Cranio-caudal mammogram of the right breast. 45-year-old patient.
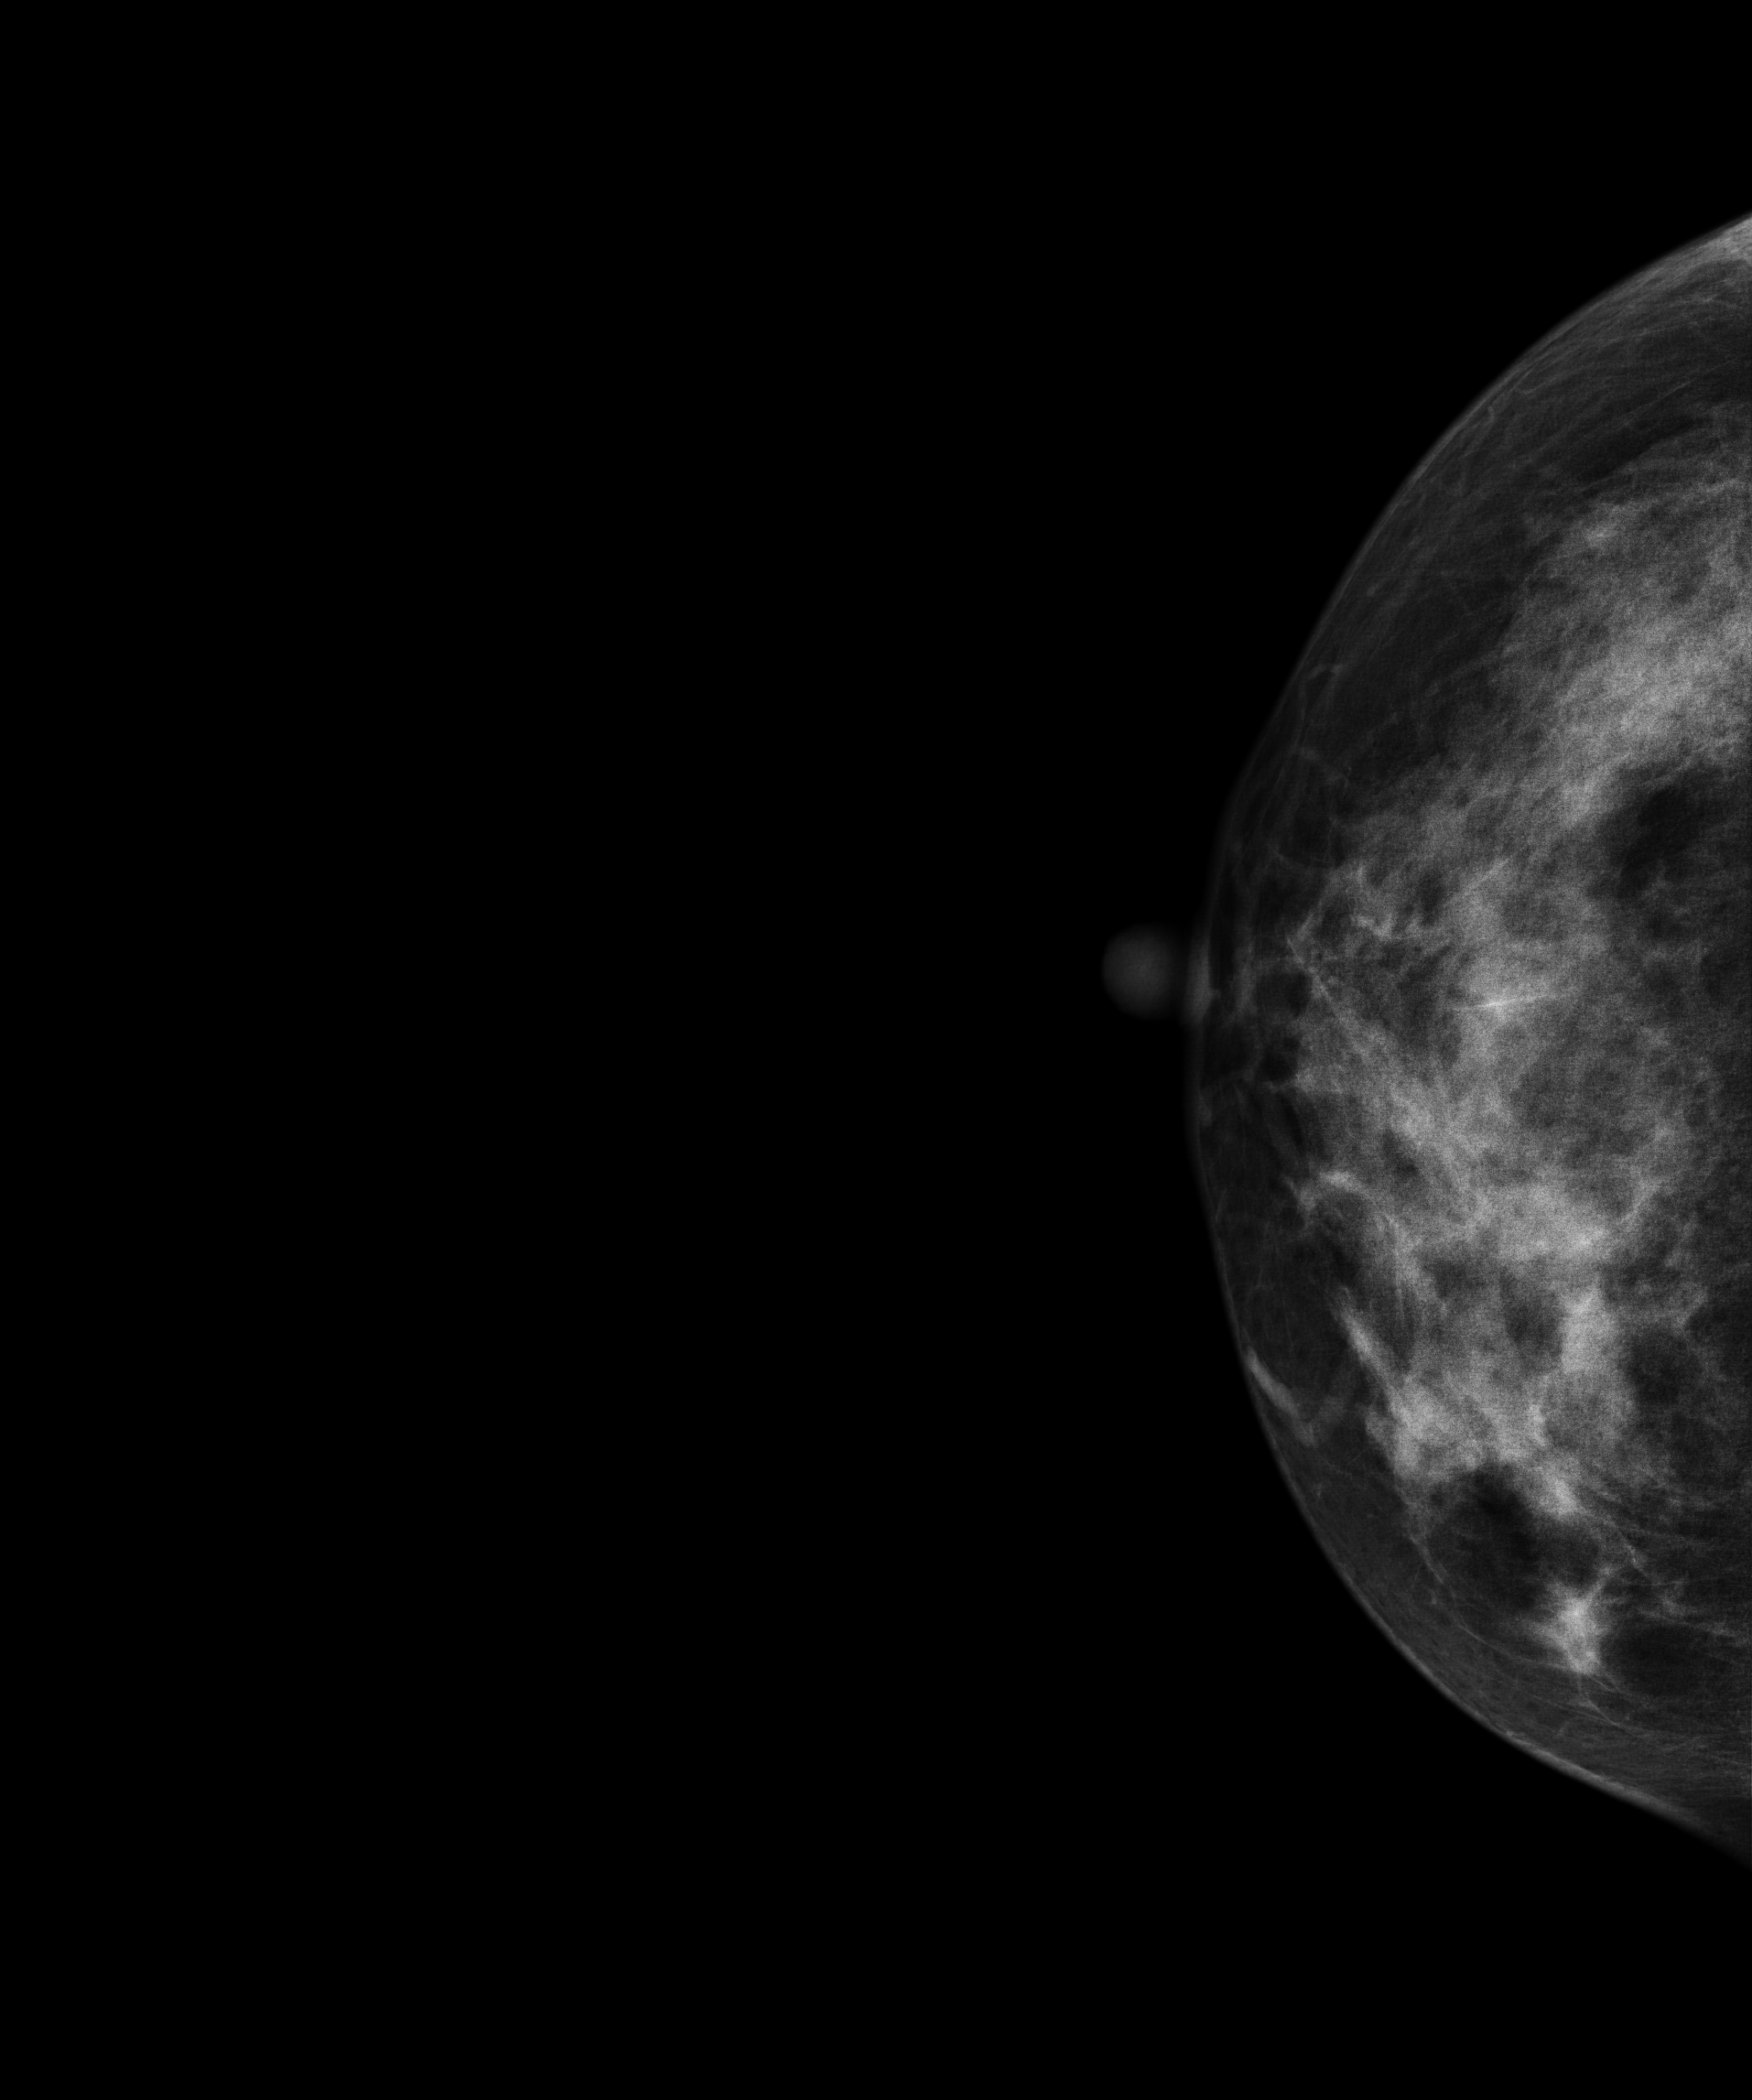
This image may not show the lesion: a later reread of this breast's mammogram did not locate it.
This breast has a mass, histologically confirmed benign.